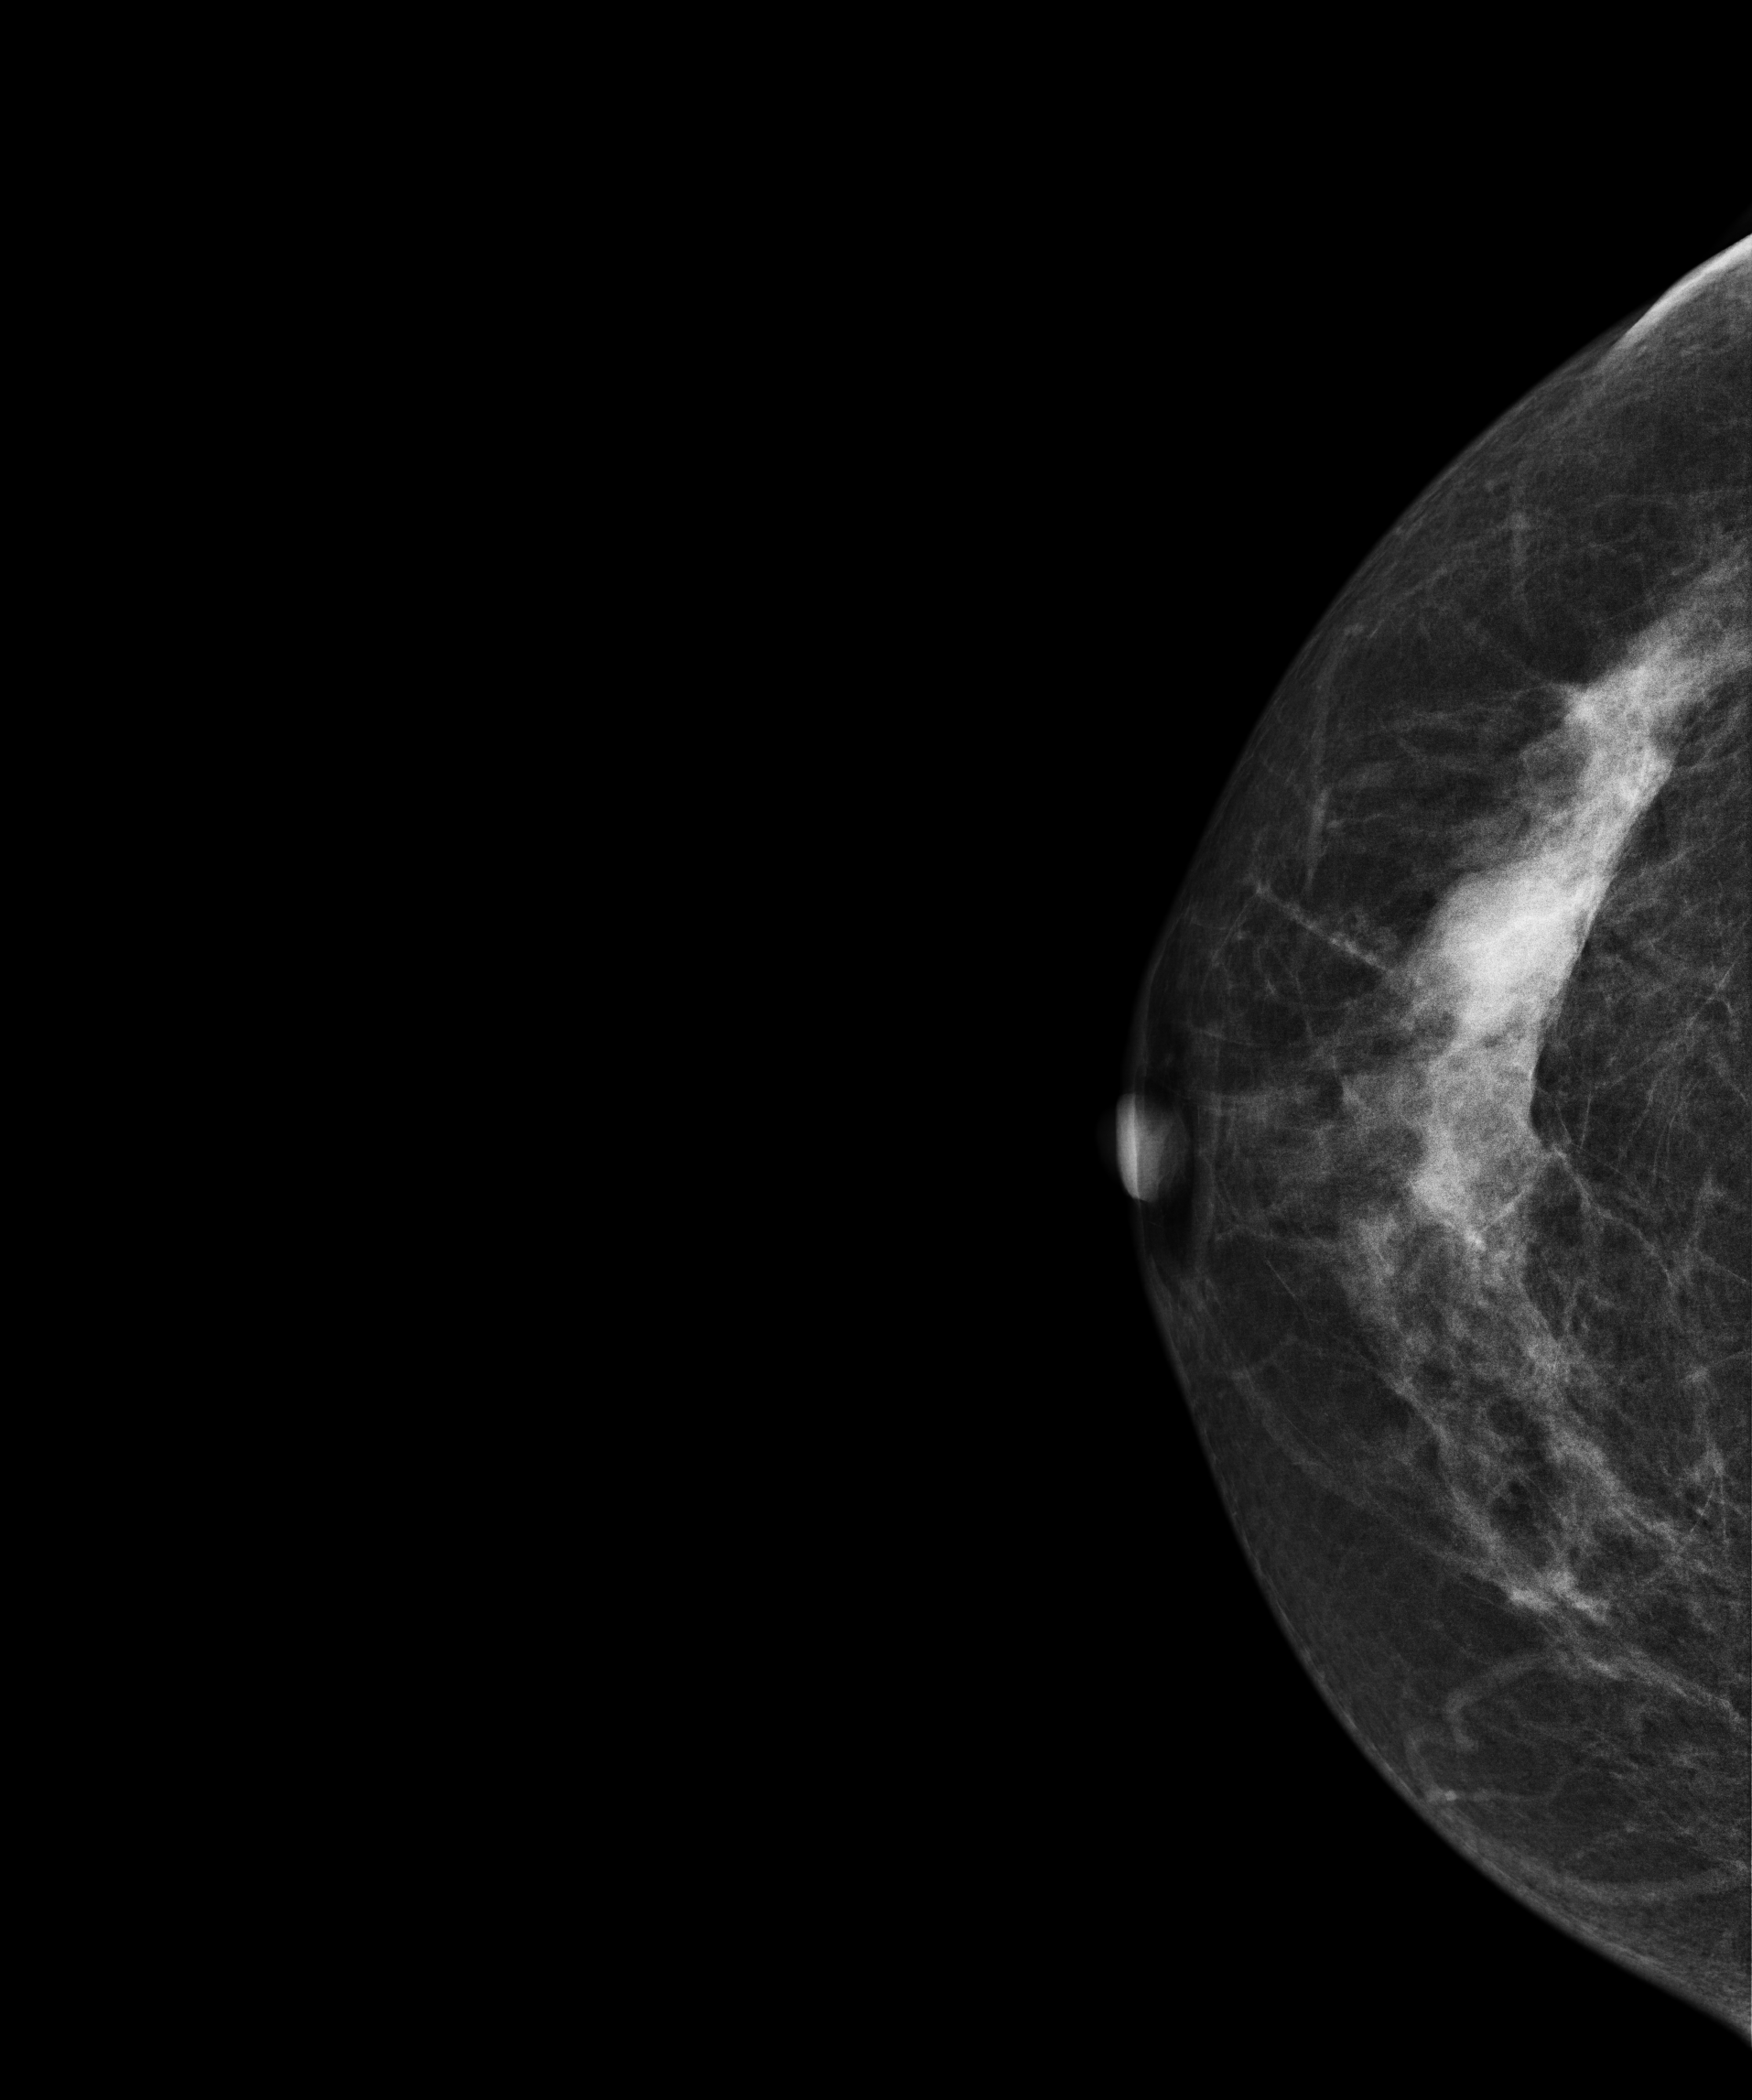
Right-breast mammogram, CC. 59-year-old patient.
This breast has a mass, biopsy-confirmed benign.